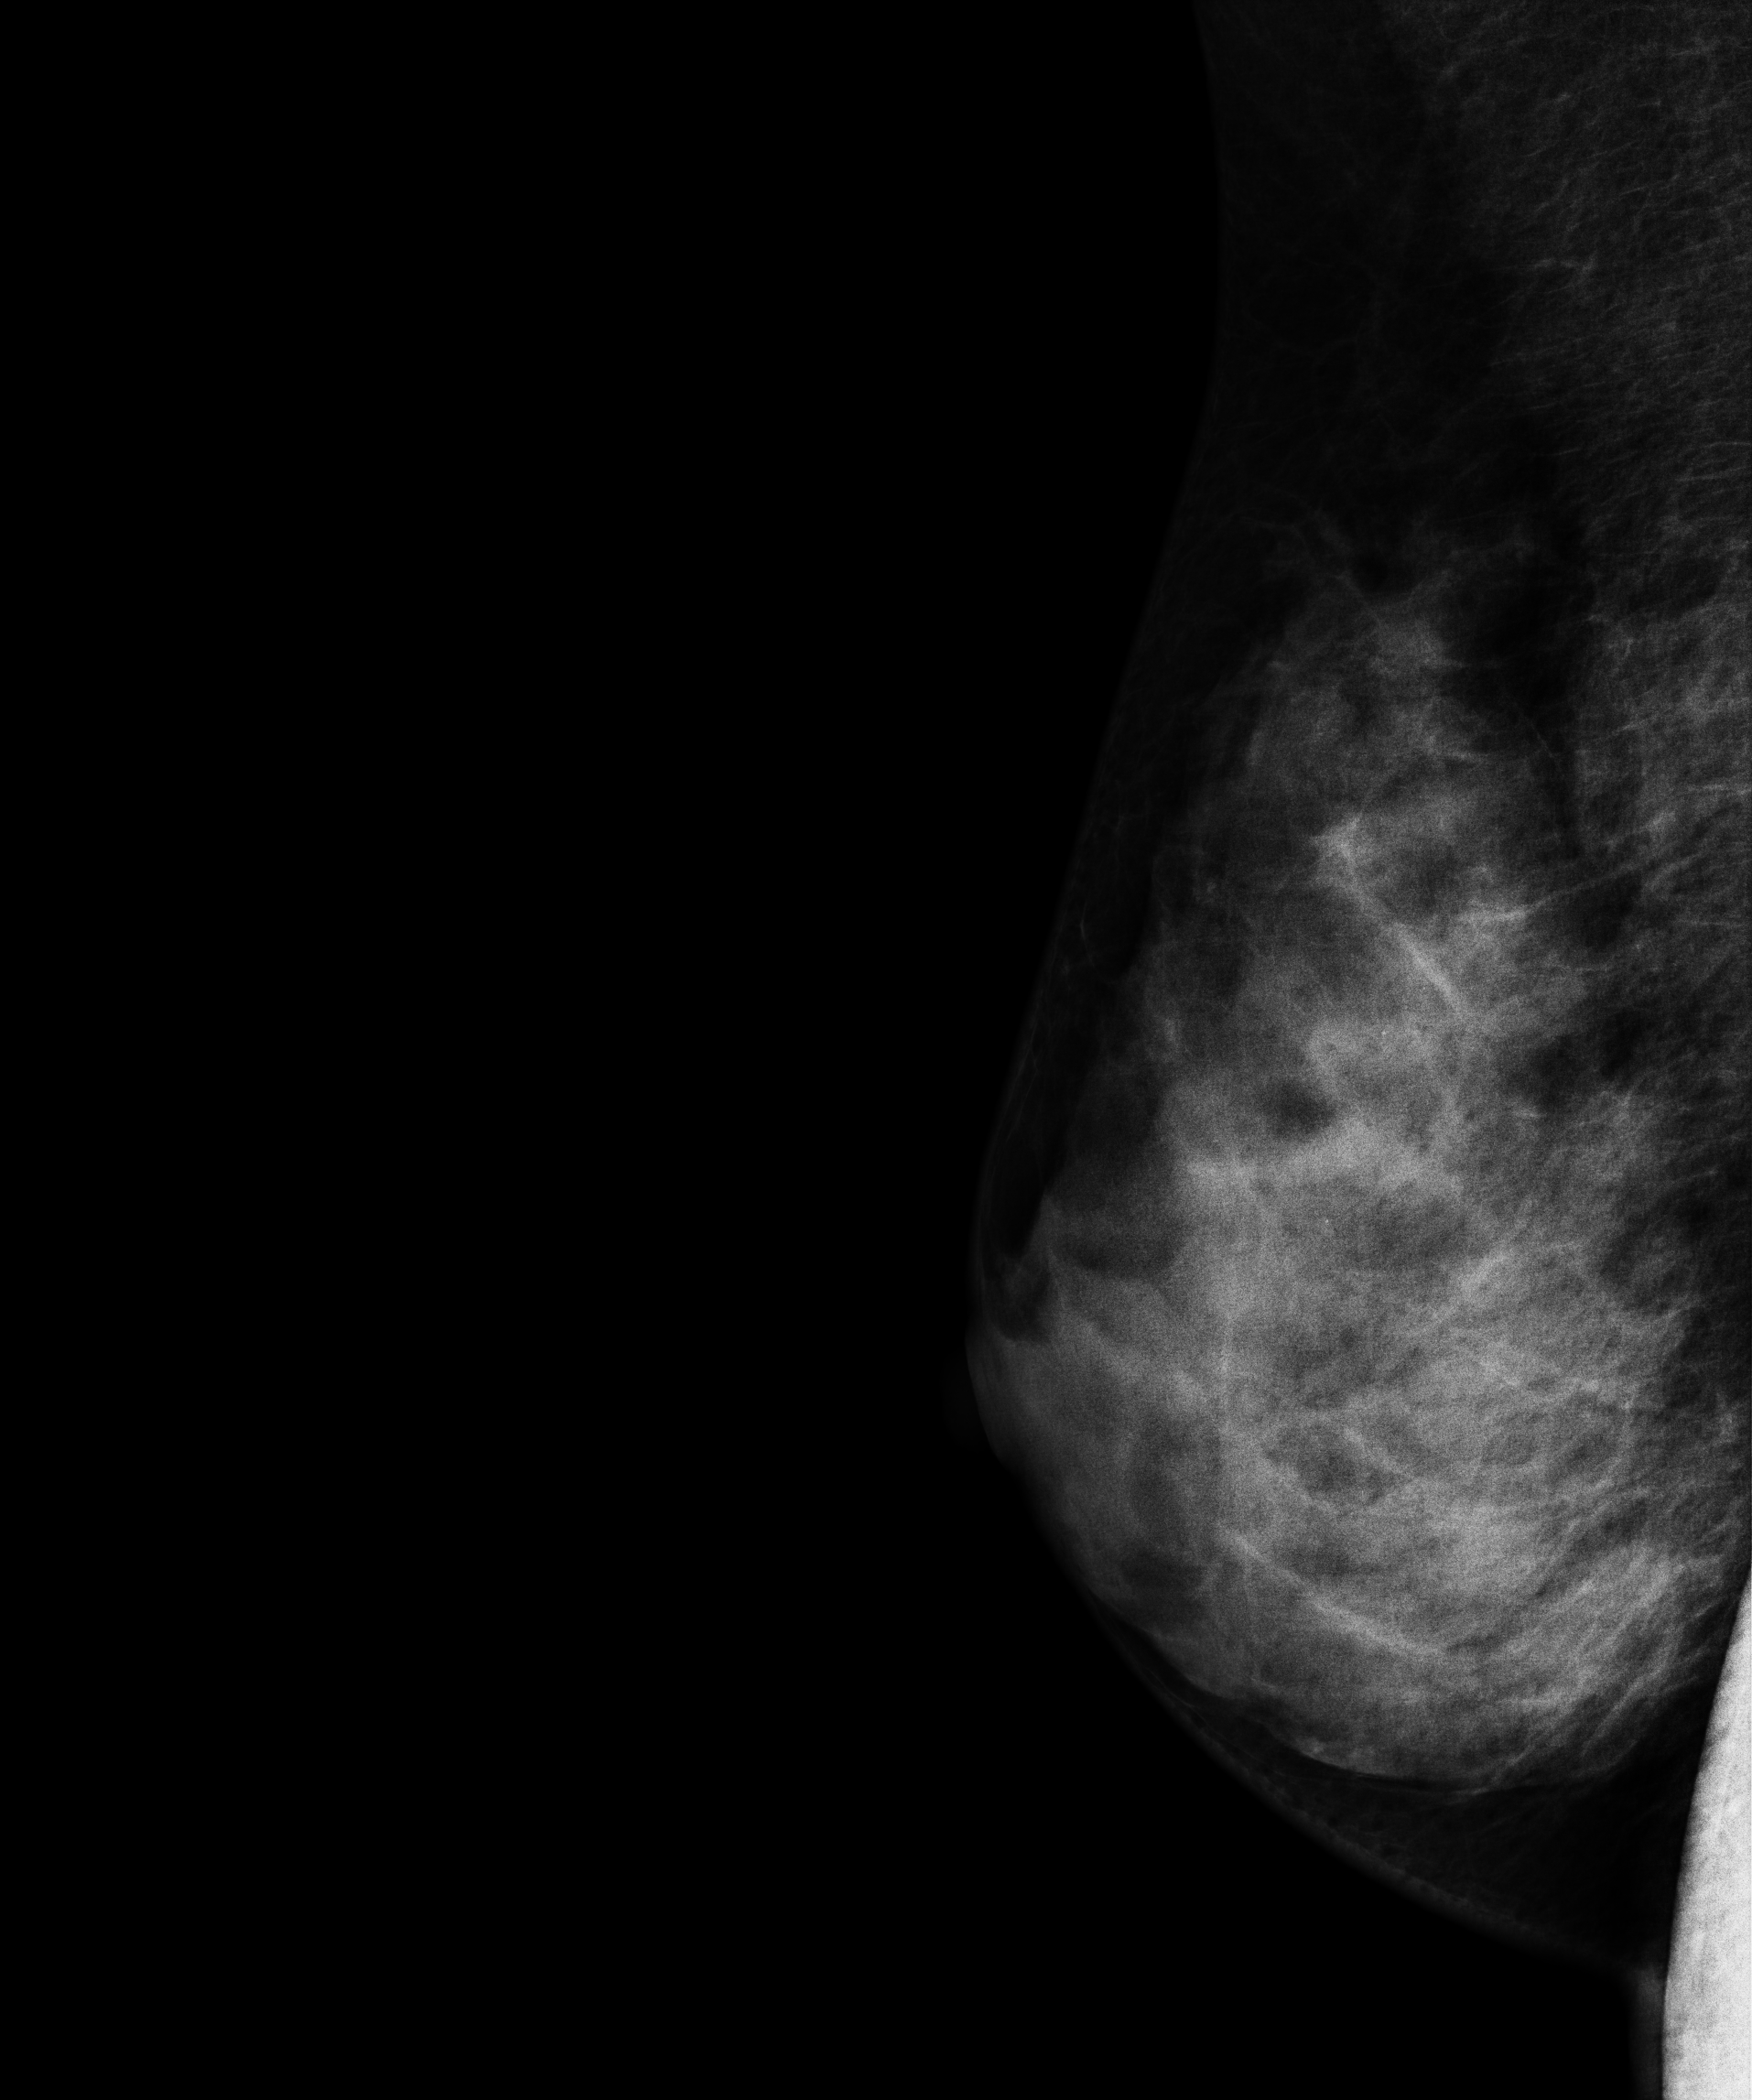
Right-breast mammogram, MLO. Patient age 42.
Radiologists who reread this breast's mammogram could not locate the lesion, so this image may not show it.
This breast has a mass, histologically confirmed malignant.